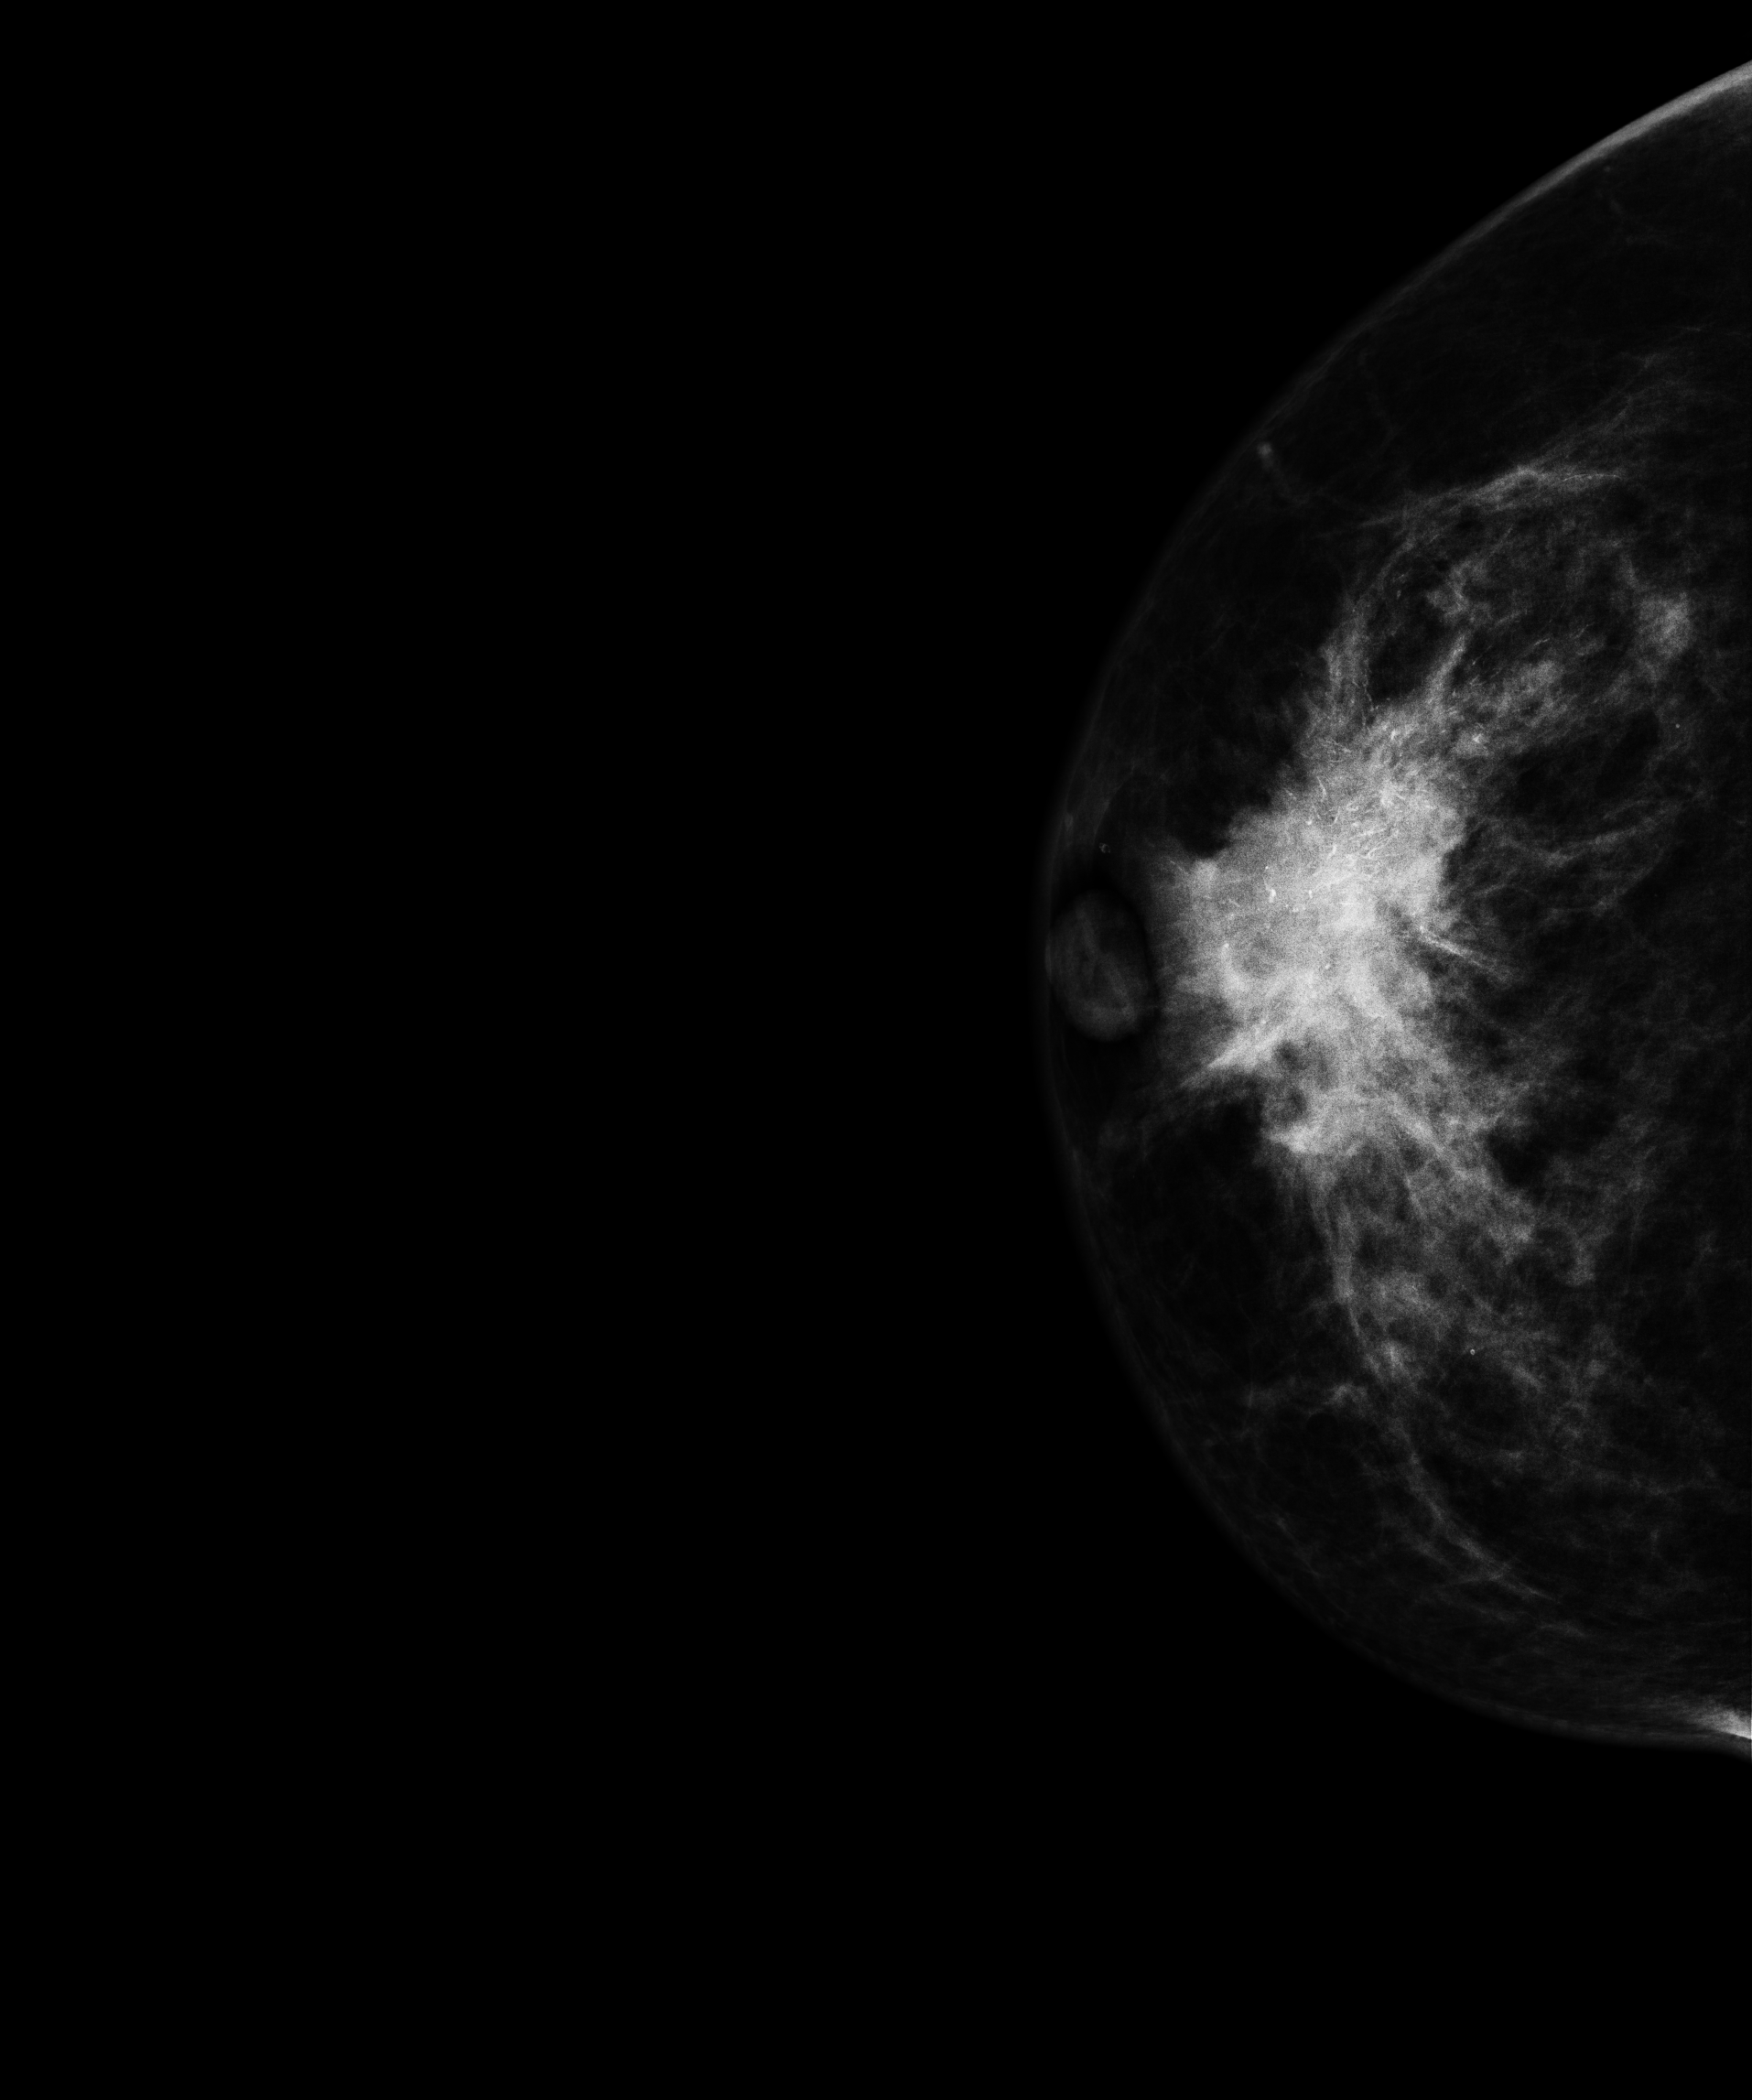
Digital mammography. Right breast, cranio-caudal projection. Patient age 63.
This breast has a mass and calcifications, biopsy-confirmed malignant.